Left-breast mammogram, medio-lateral oblique. 56-year-old patient.
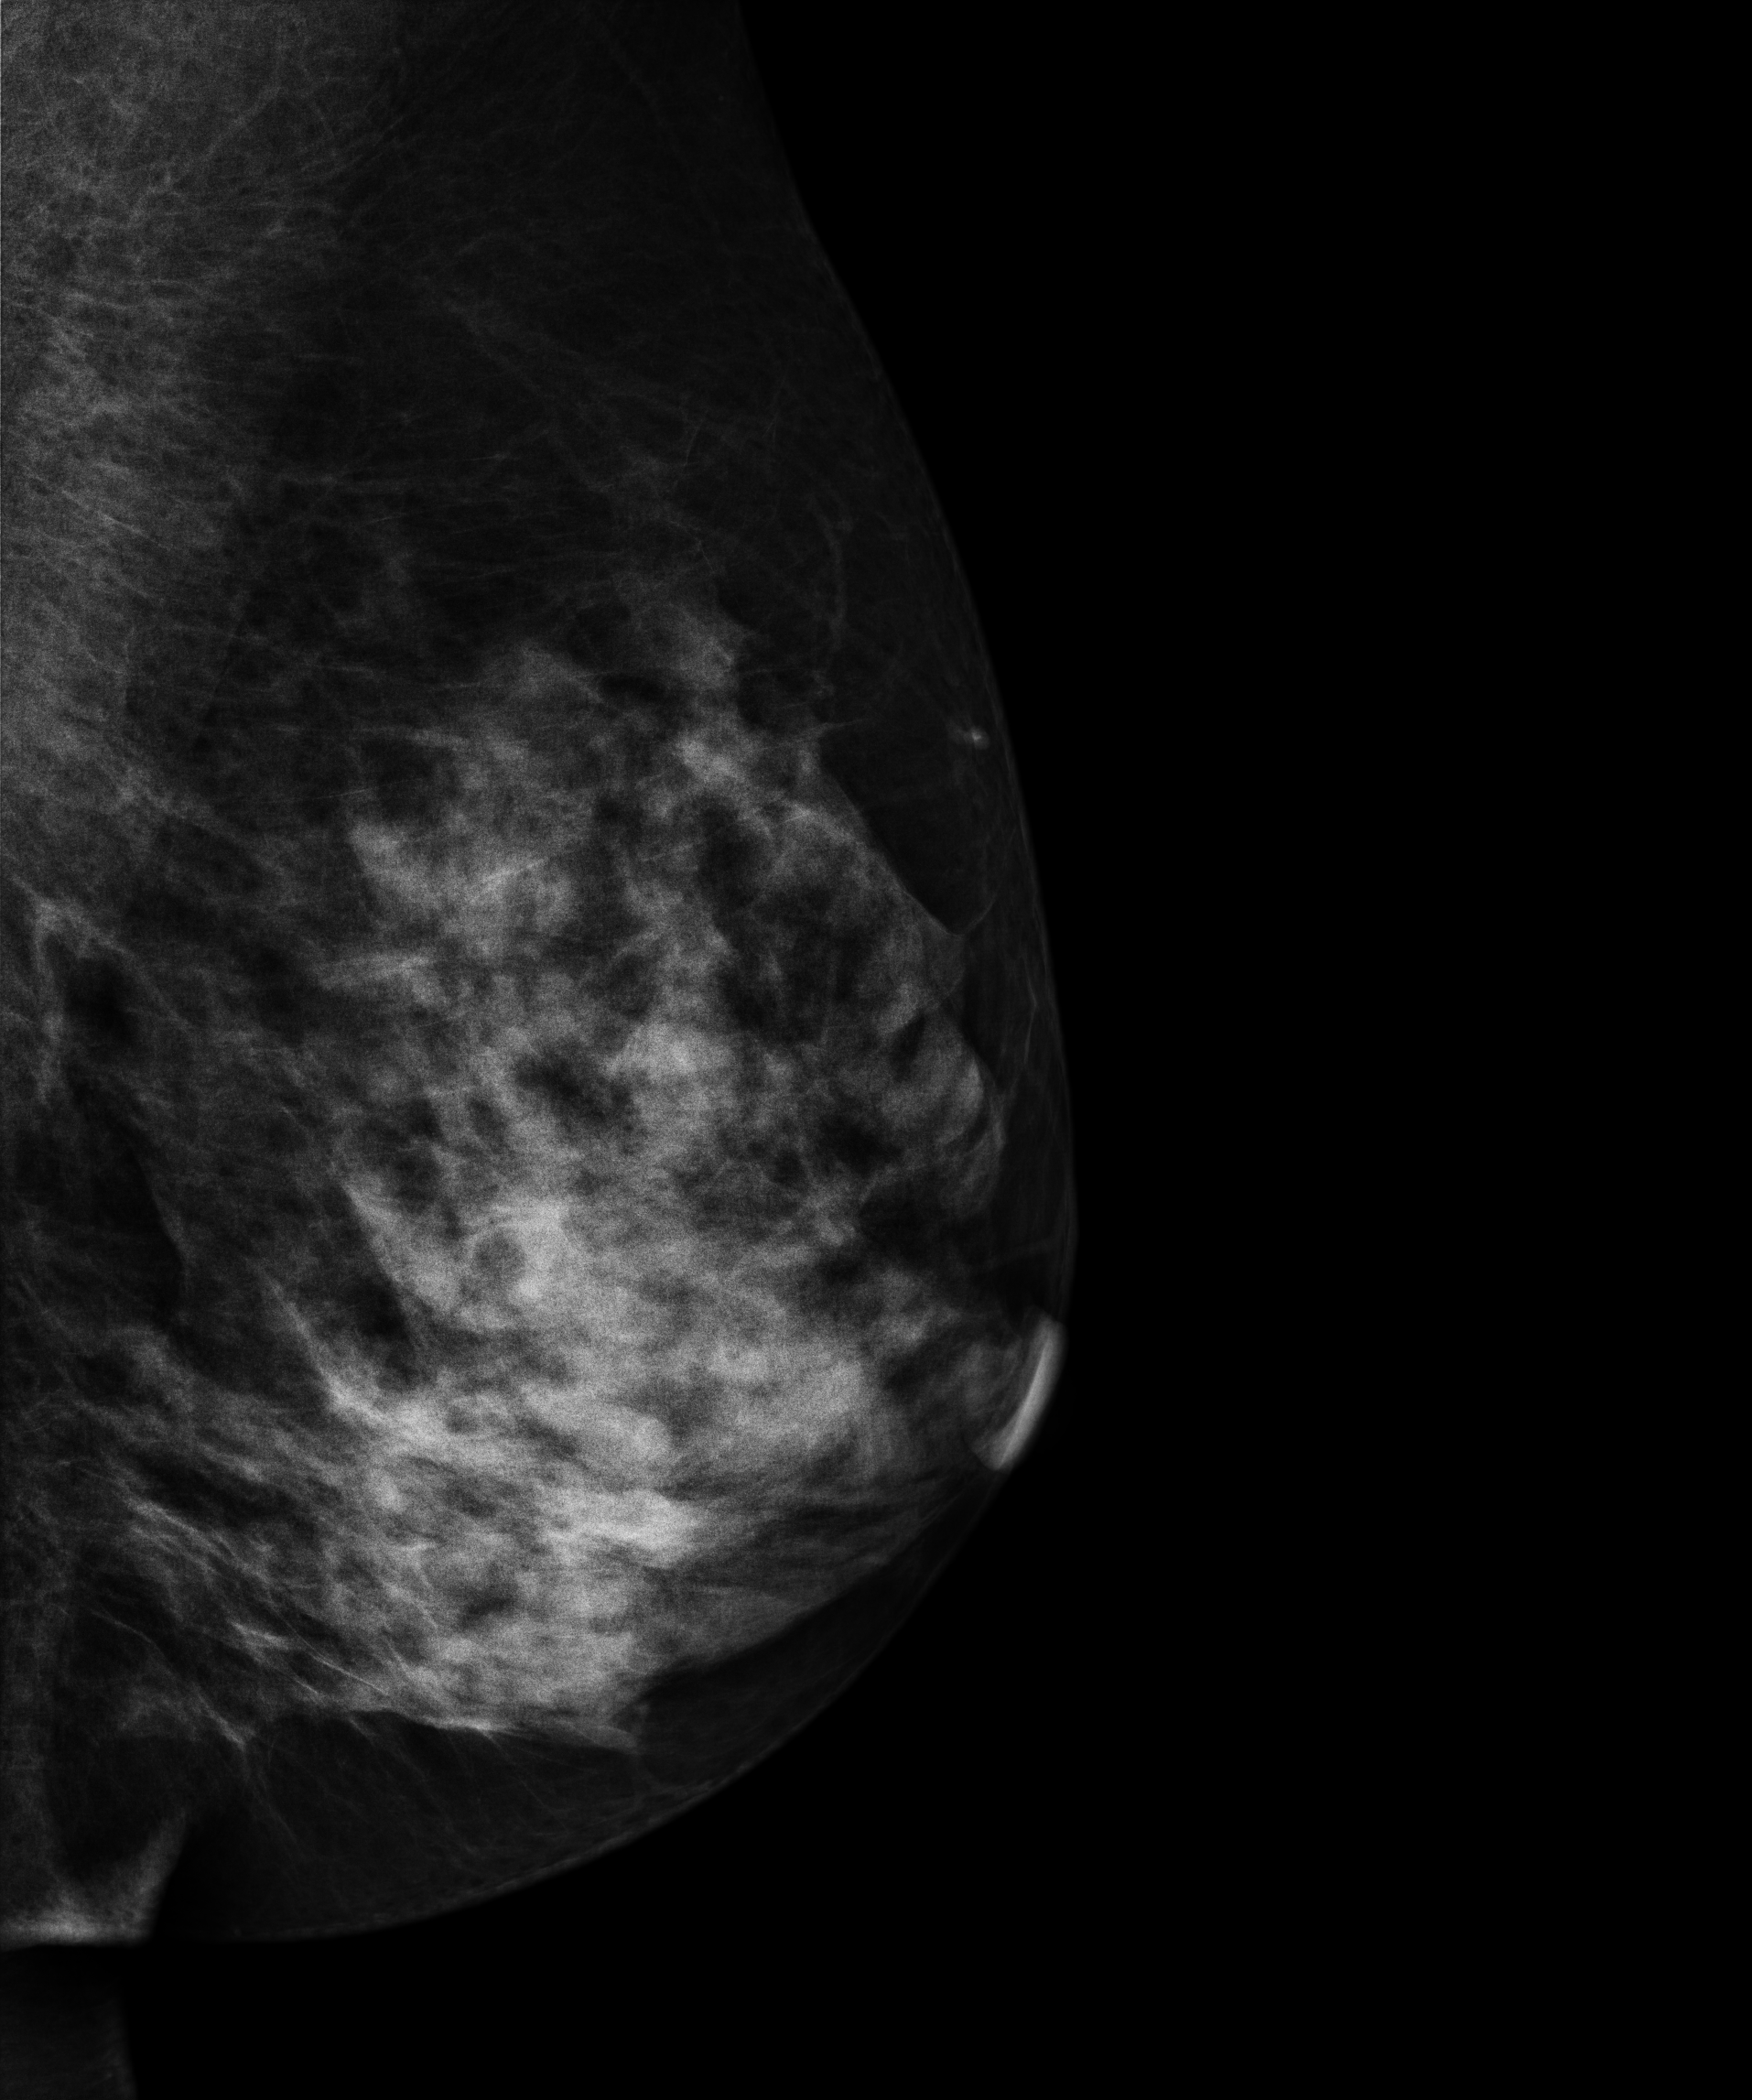
This breast has a mass, pathology-confirmed malignant. Molecular subtype: luminal A.